Mammogram — right MLO. 45-year-old patient.
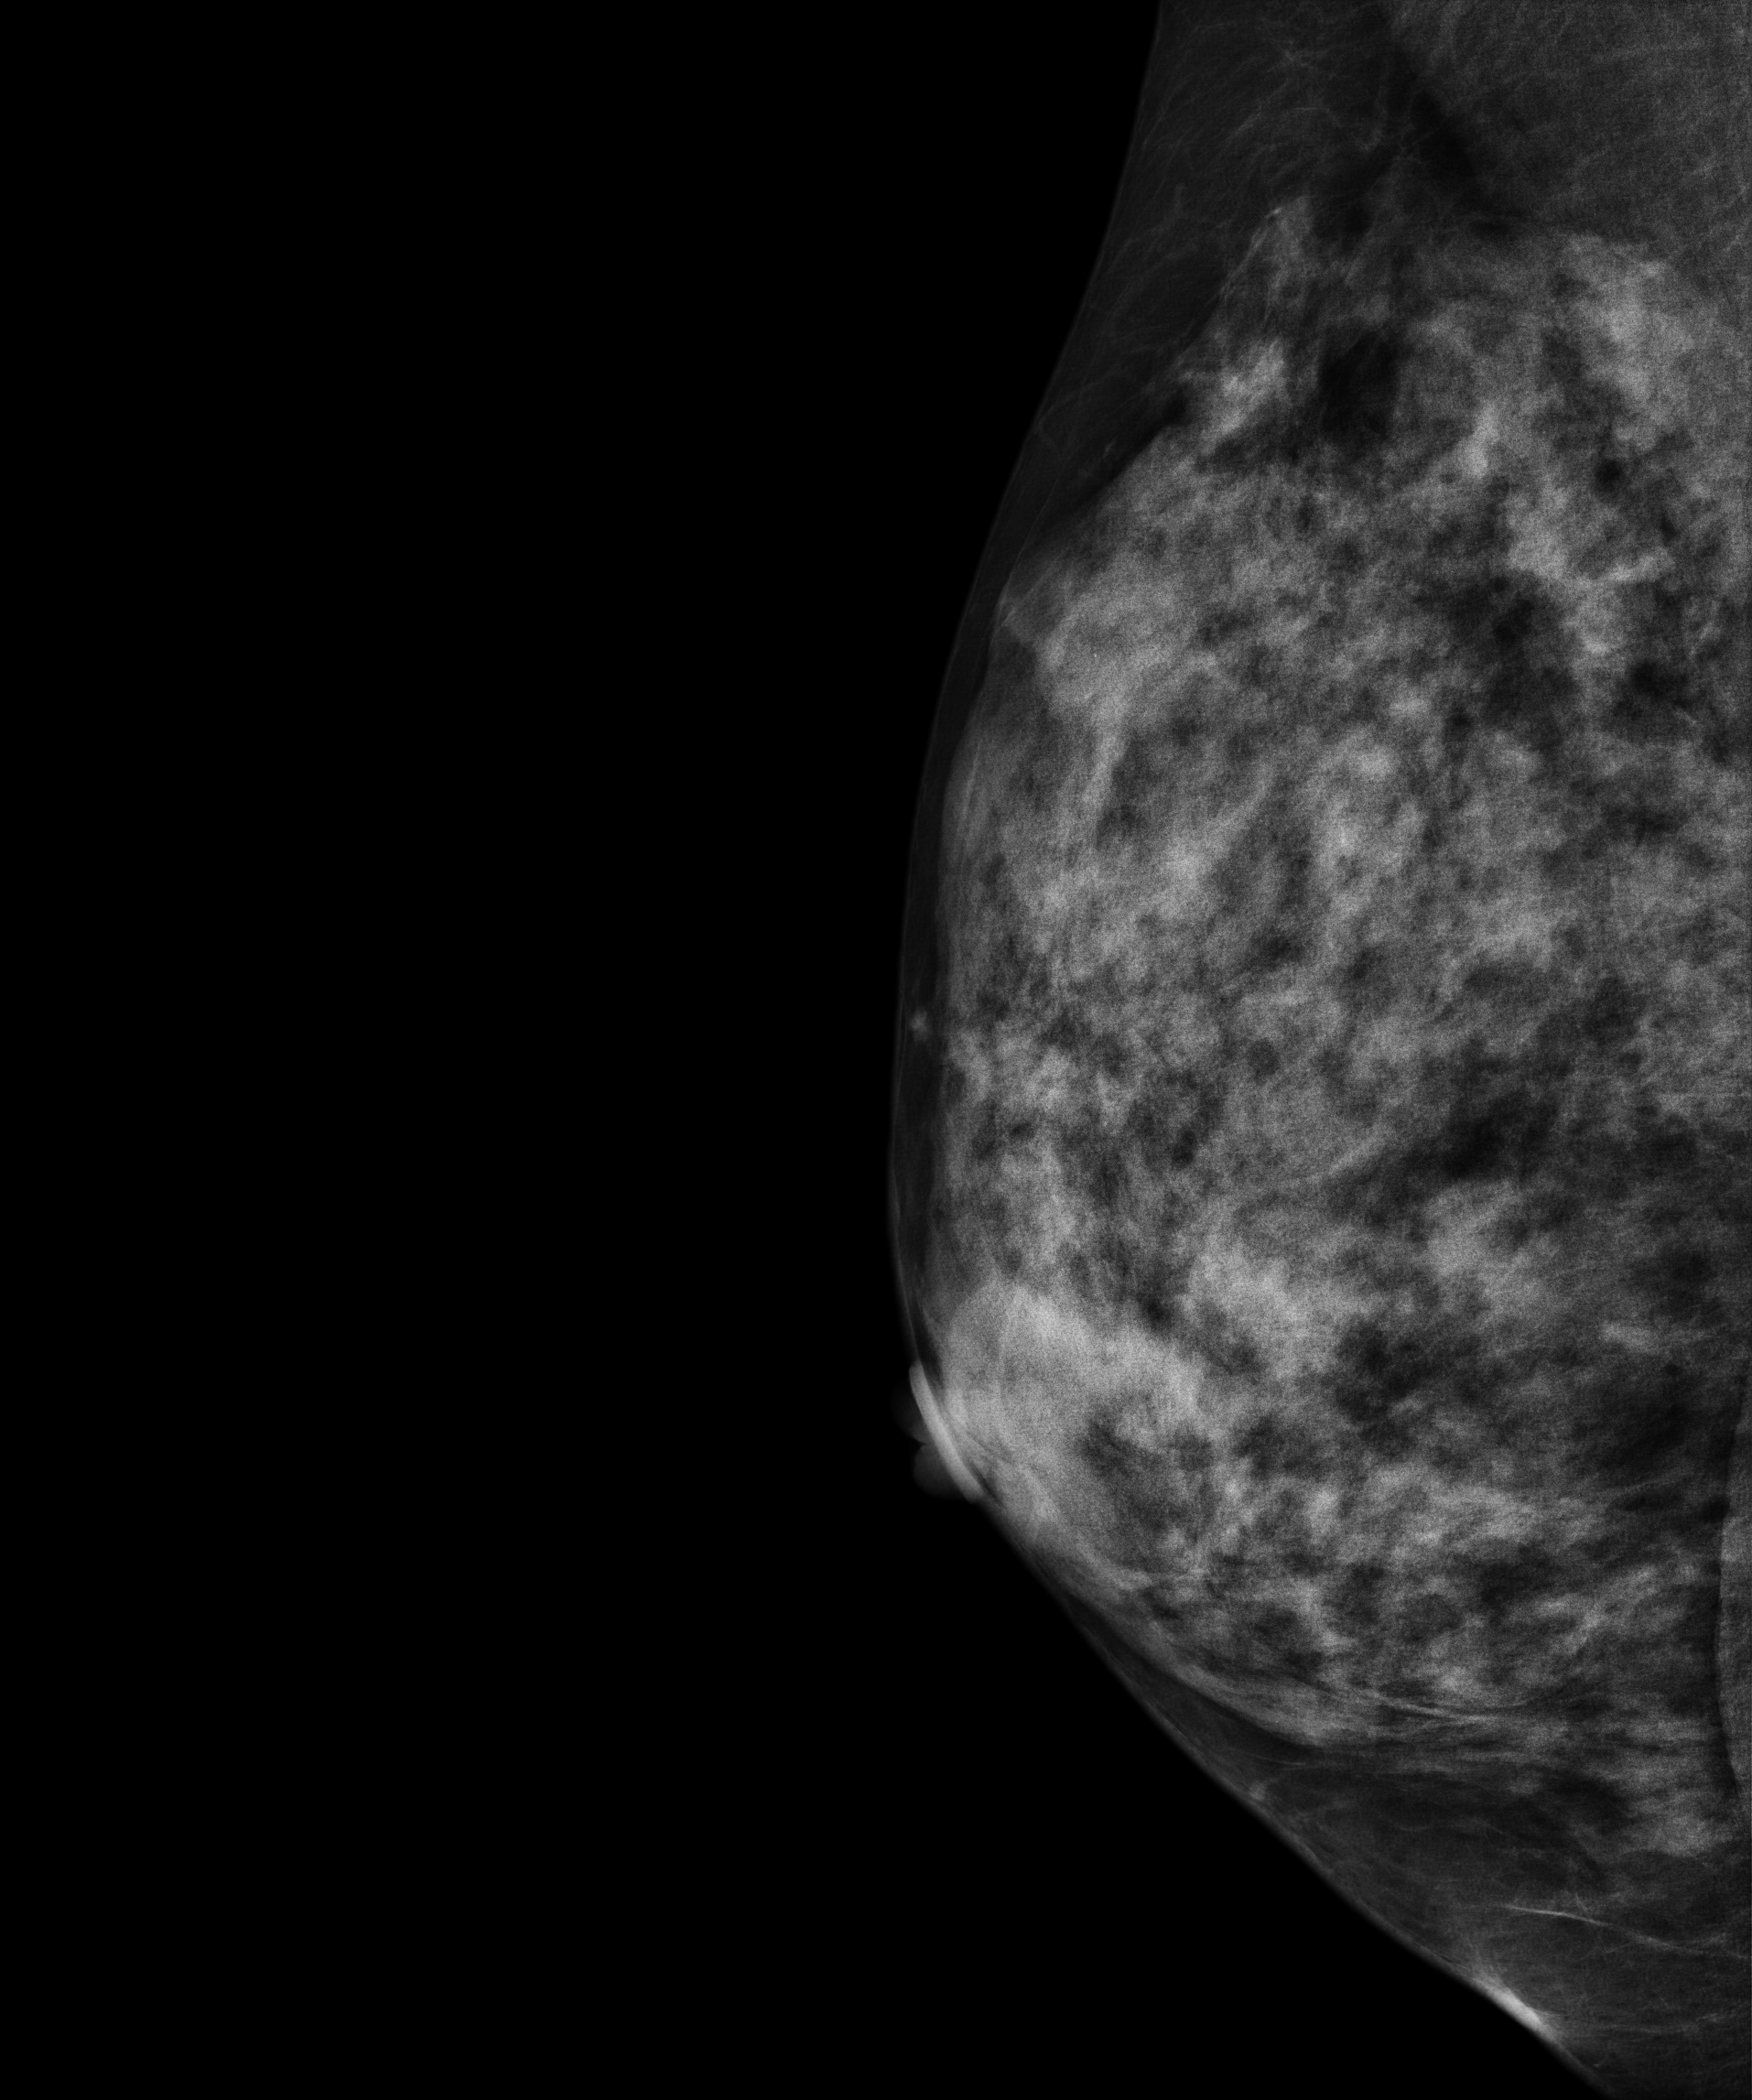
Contralateral breast — no documented abnormality on this side.